CC mammogram of the right breast. 46 y/o patient.
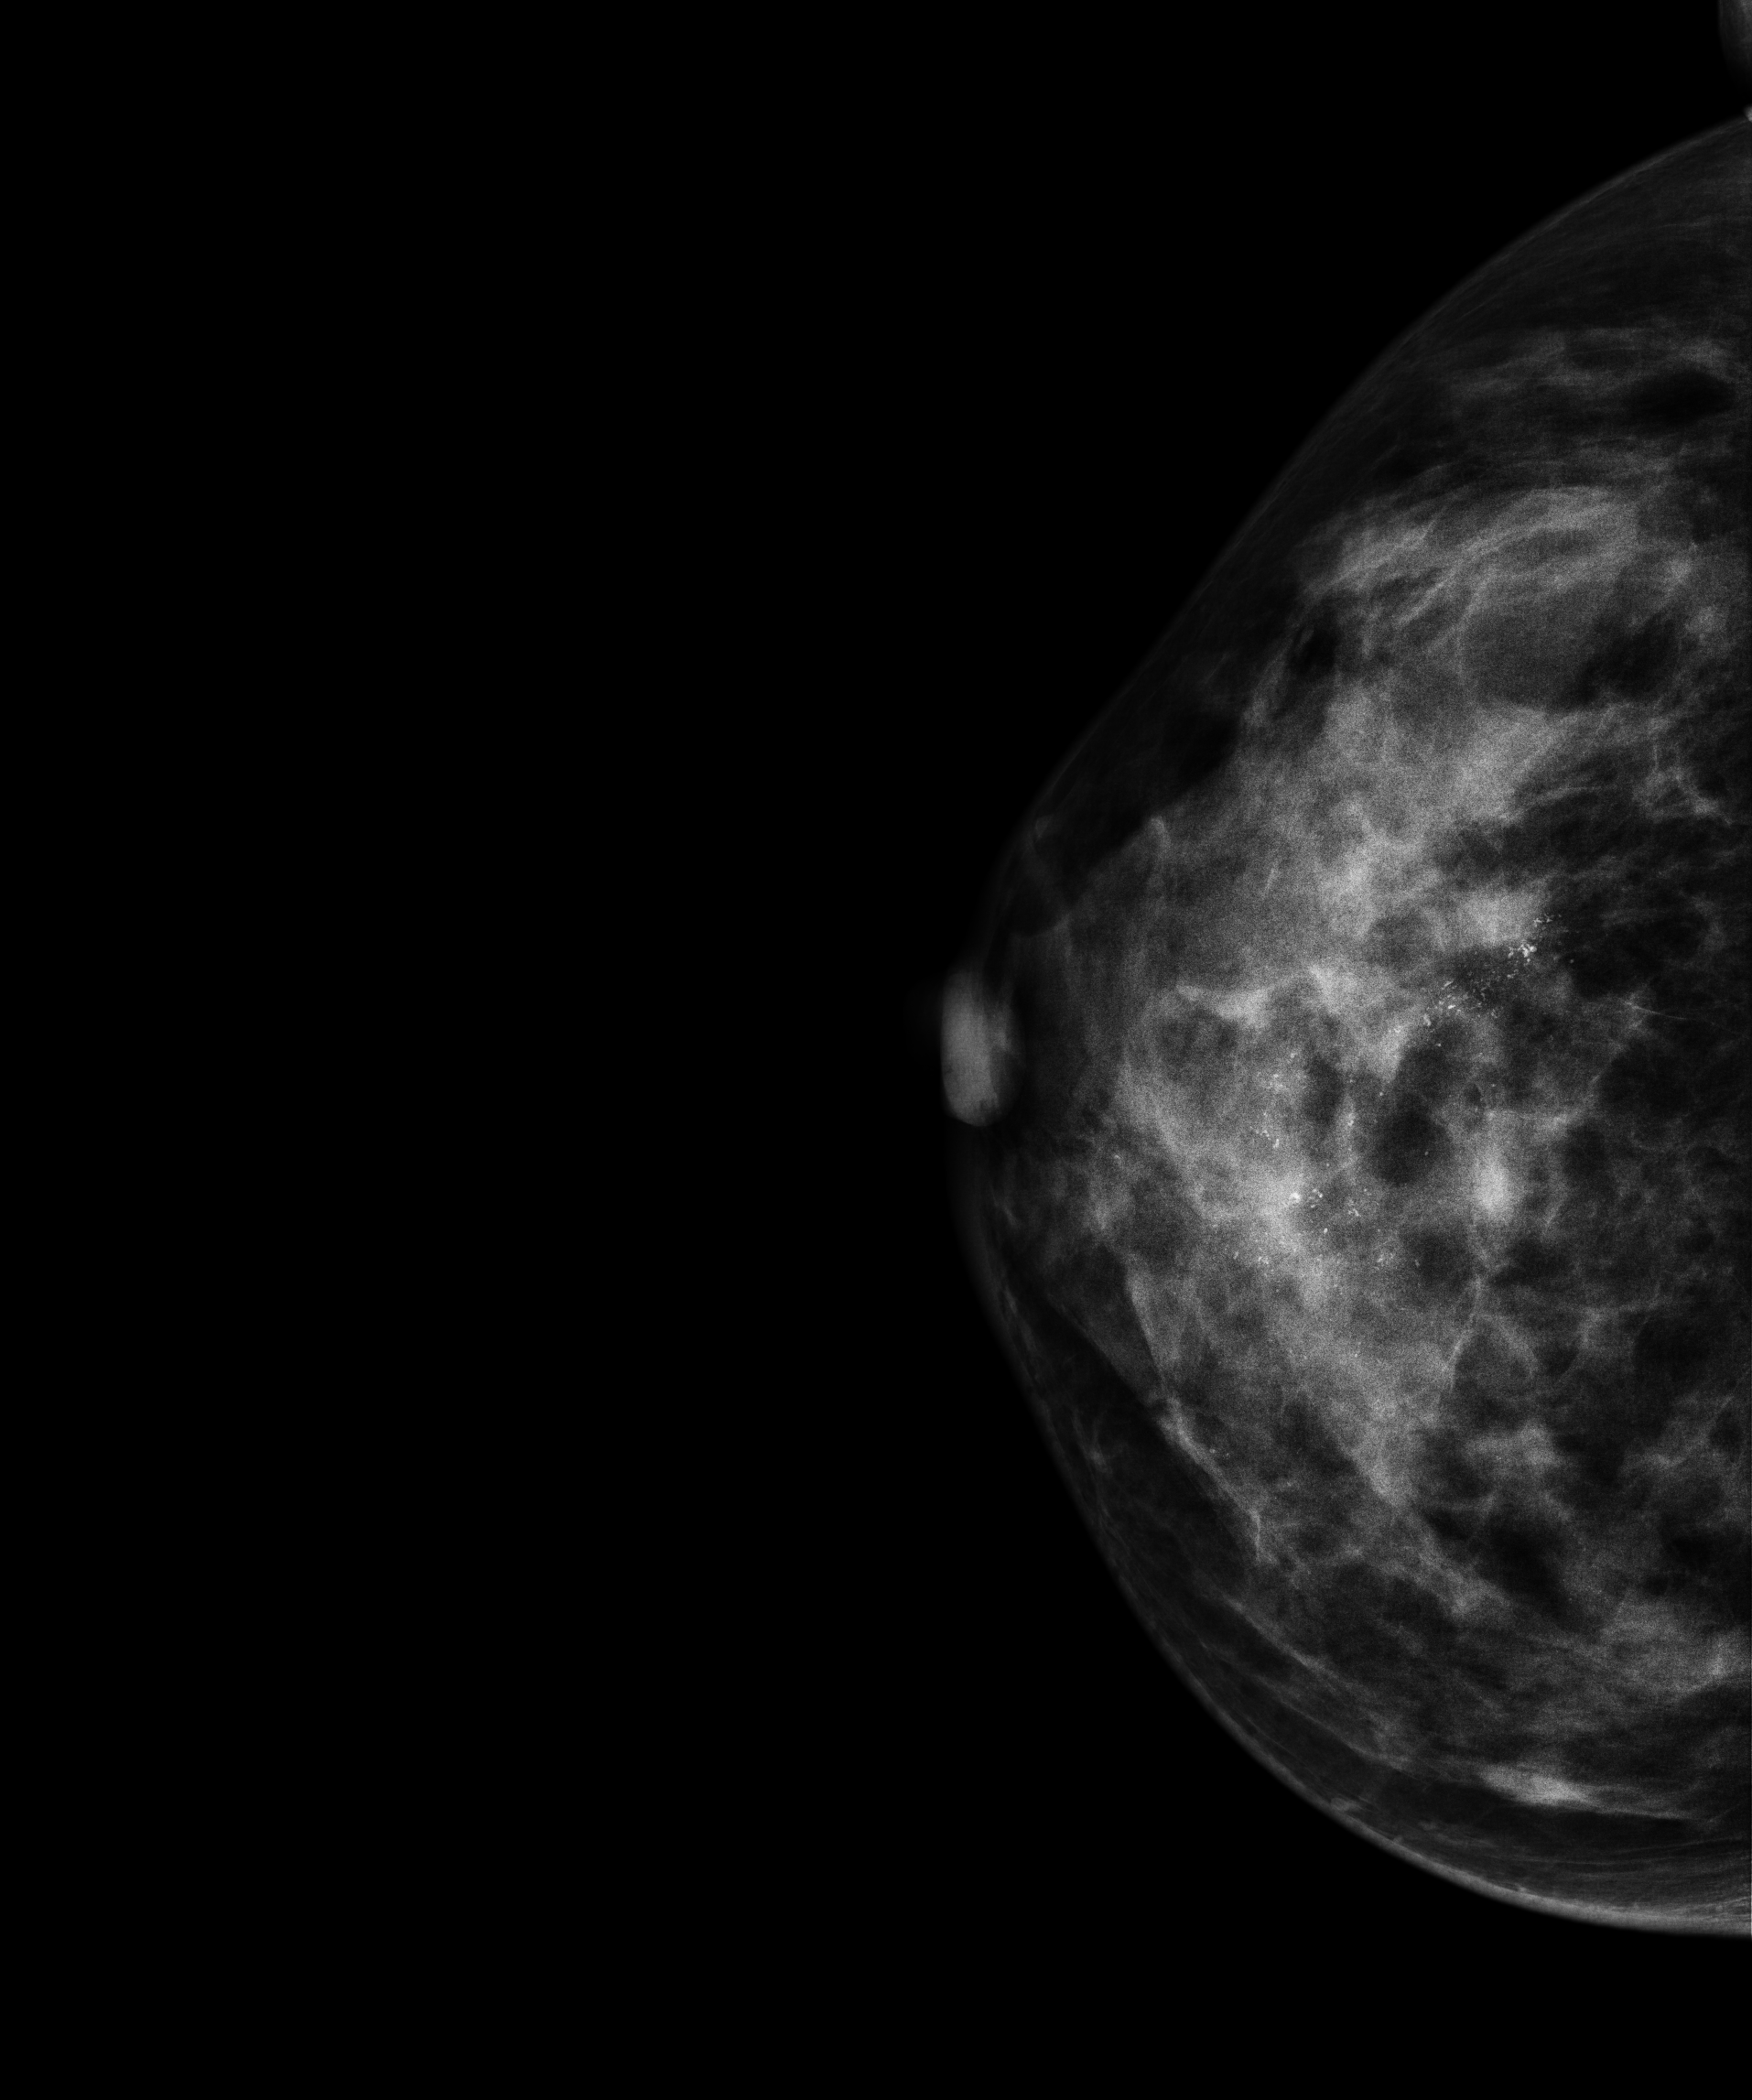
This breast has calcifications, histologically confirmed malignant. Molecular subtype: HER2-enriched.